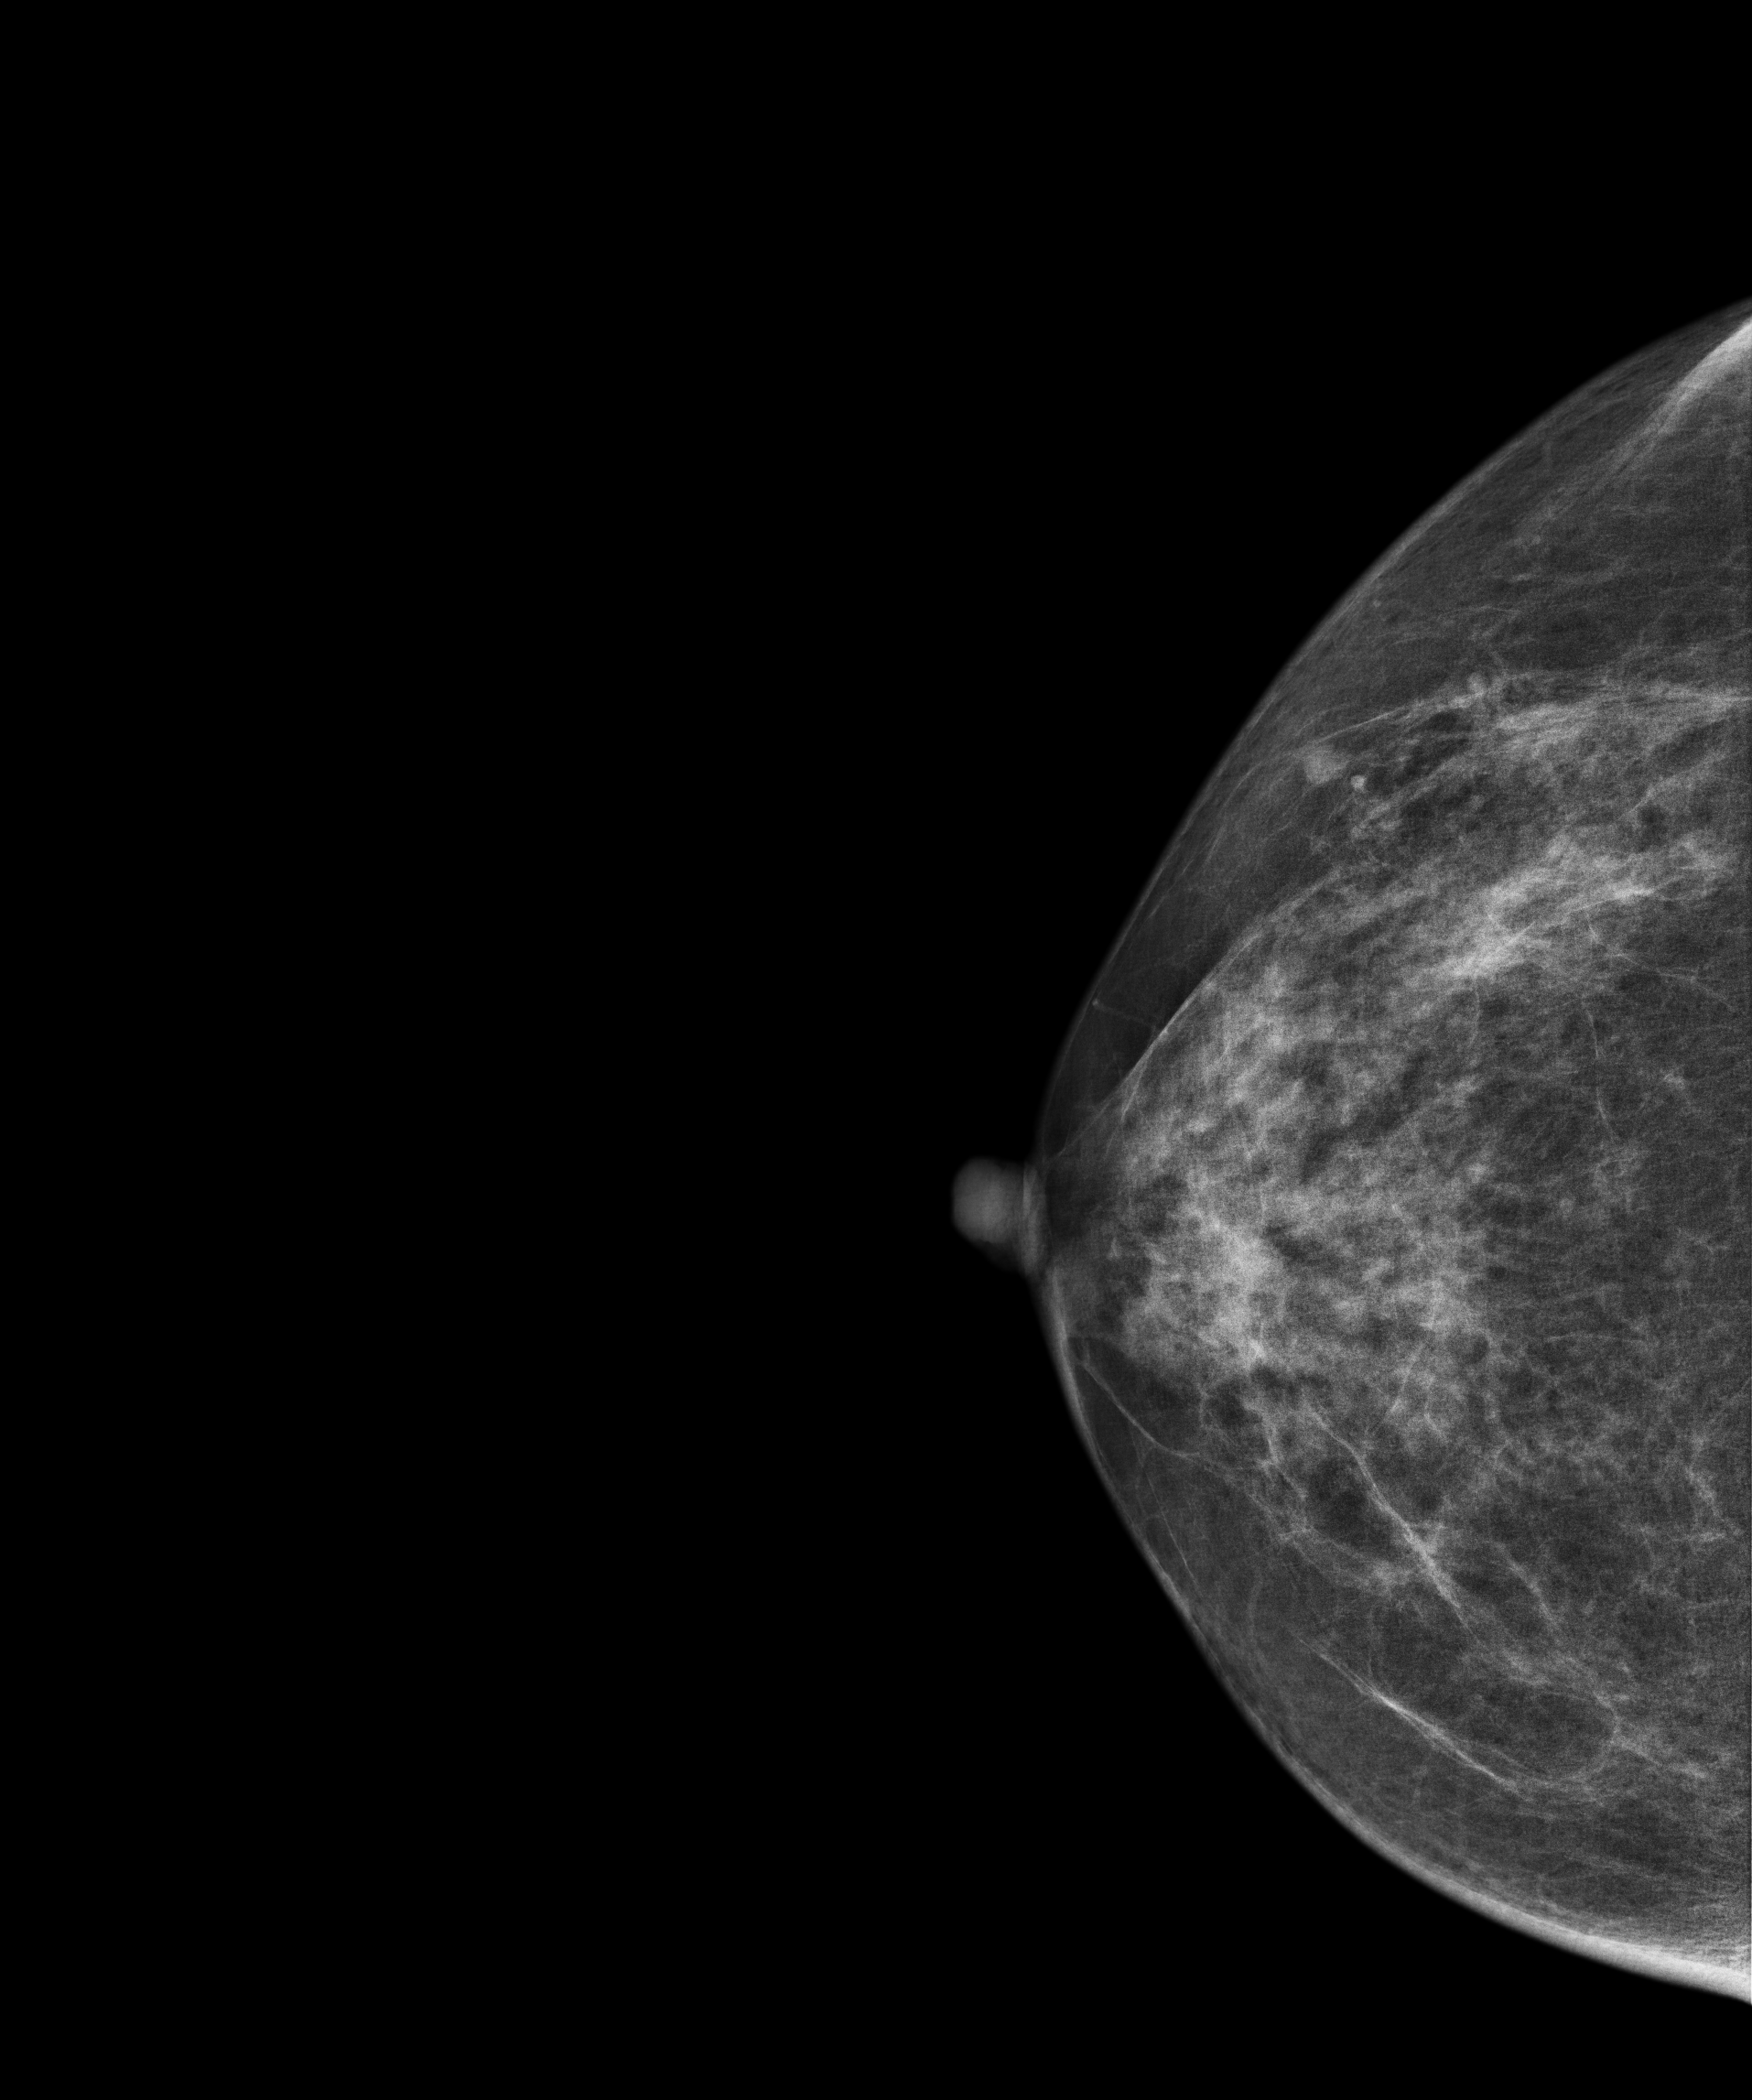
Right-breast mammogram, cranio-caudal. 63-year-old patient.
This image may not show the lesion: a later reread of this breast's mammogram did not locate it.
This breast has calcifications, biopsy-proven benign.